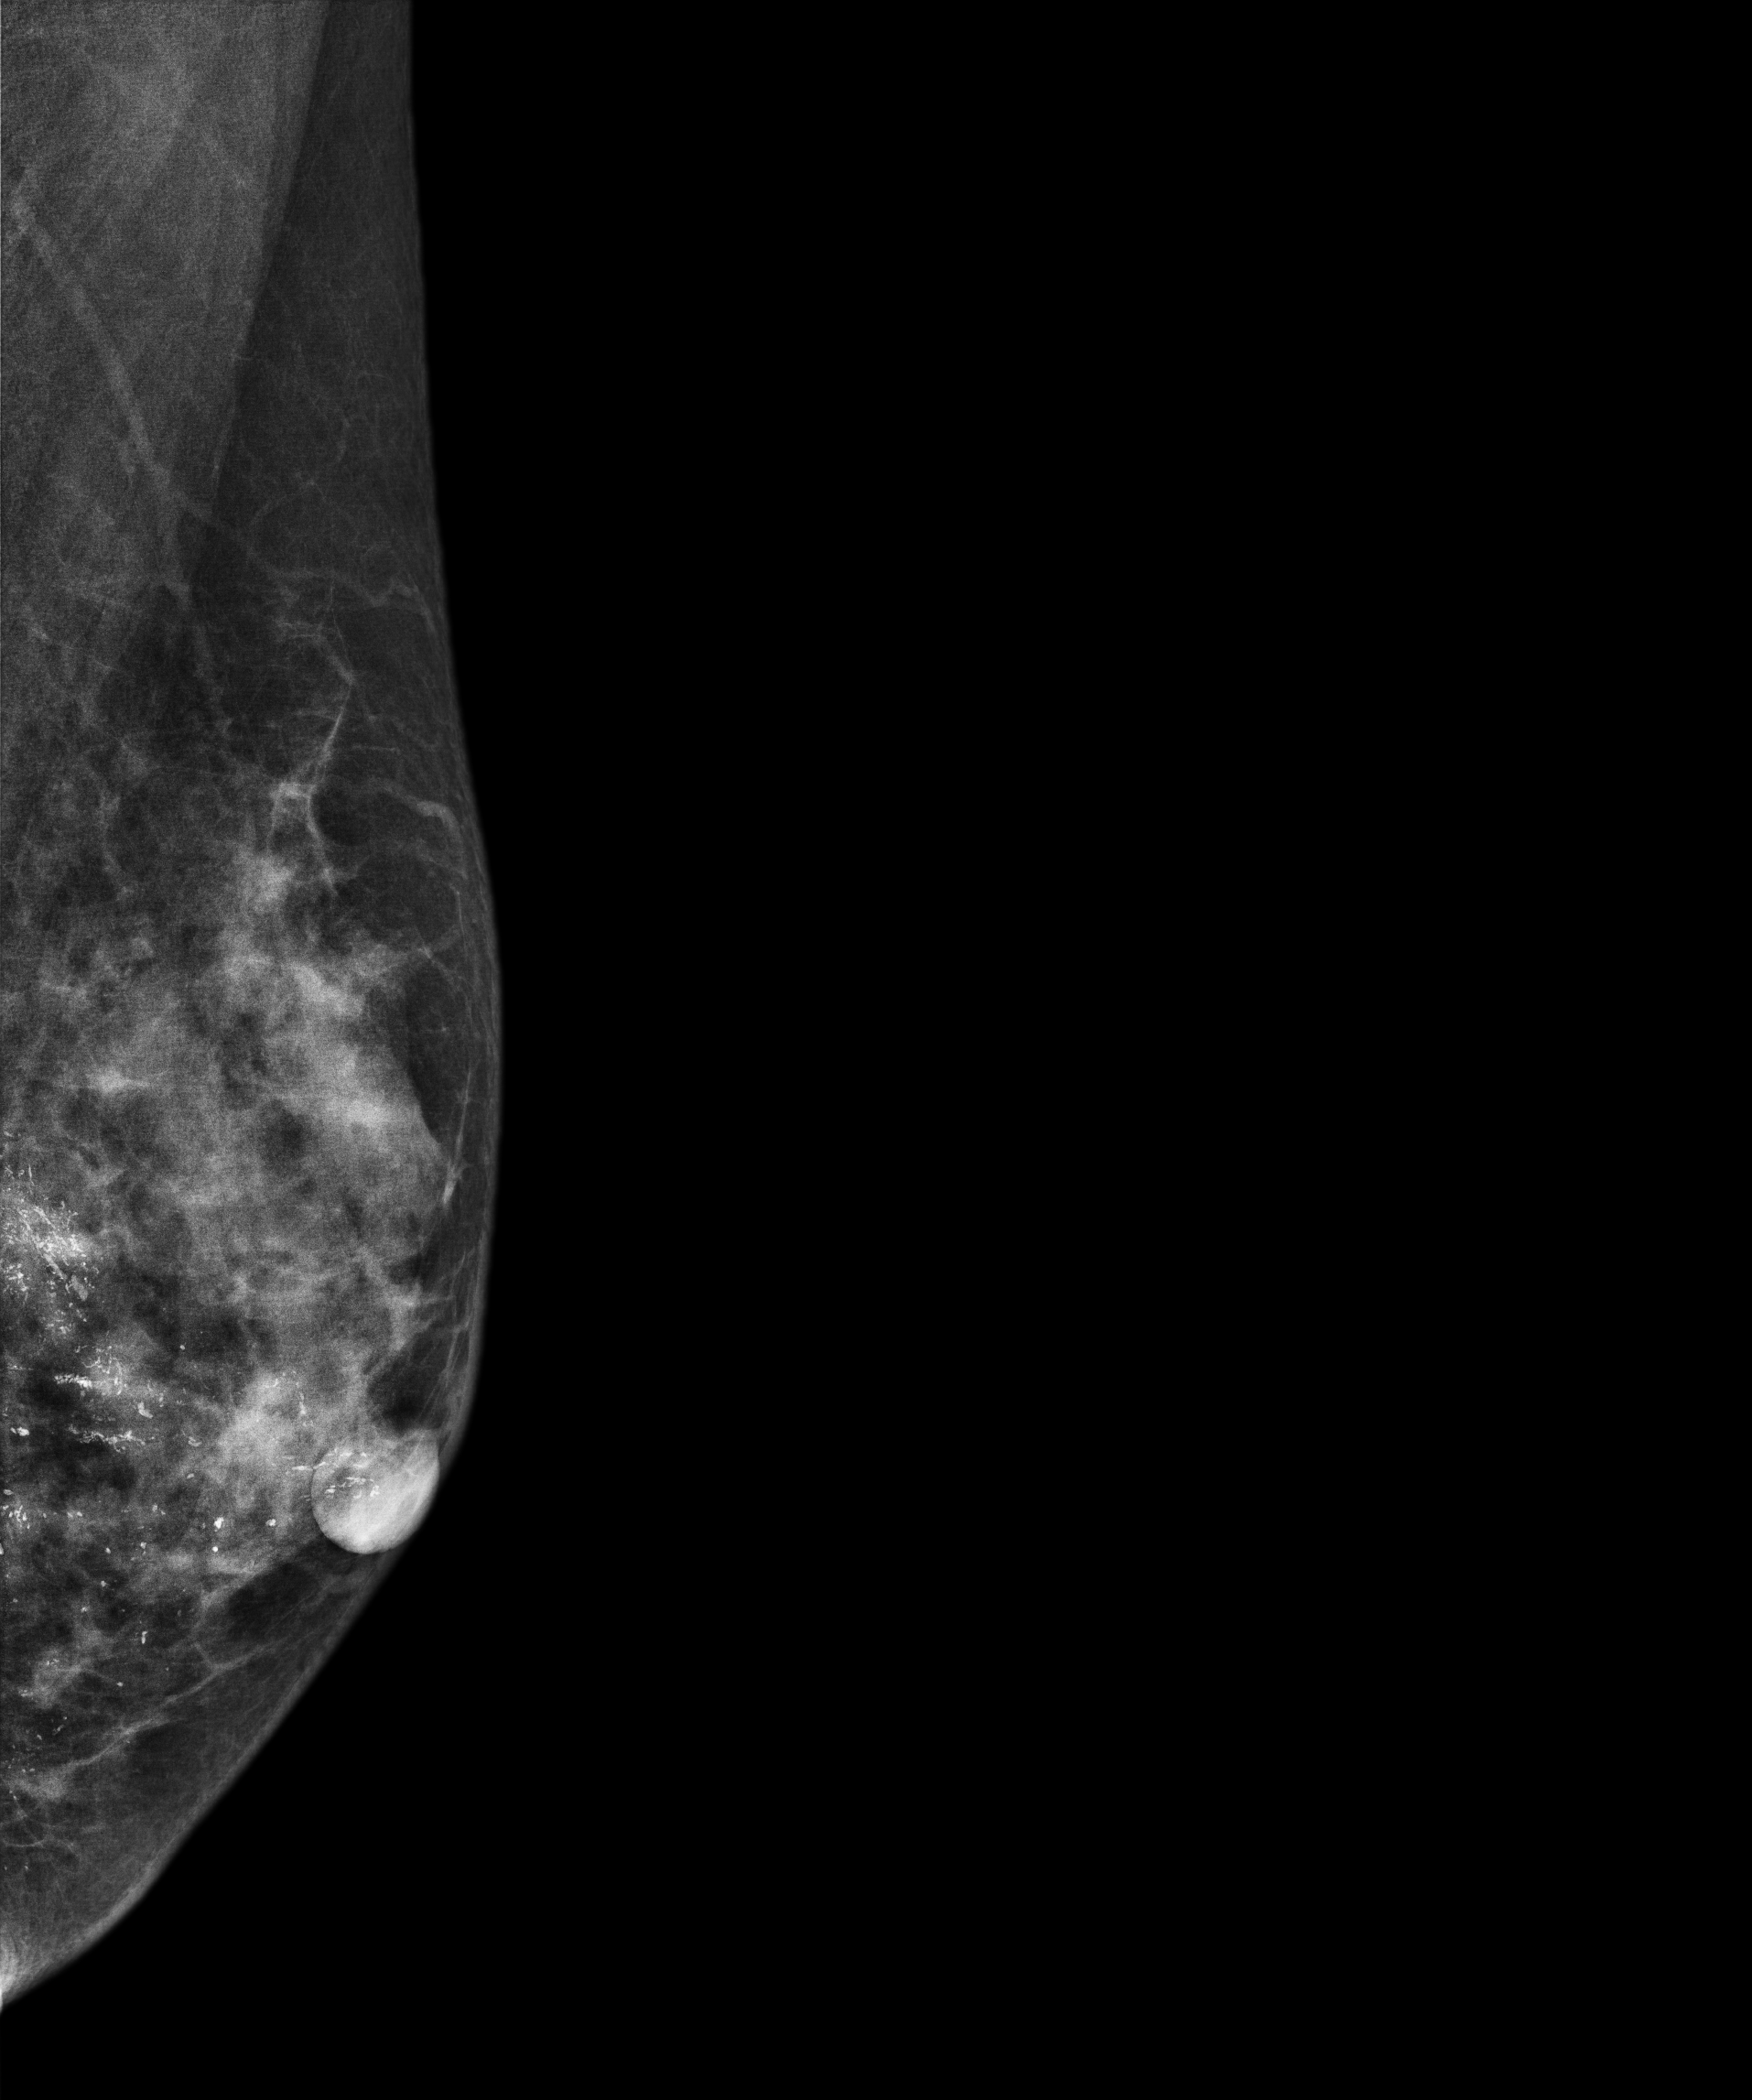
Medio-lateral oblique mammogram of the left breast. 58-year-old patient.
This breast has calcifications, biopsy-confirmed malignant. Molecular subtype: HER2-enriched.